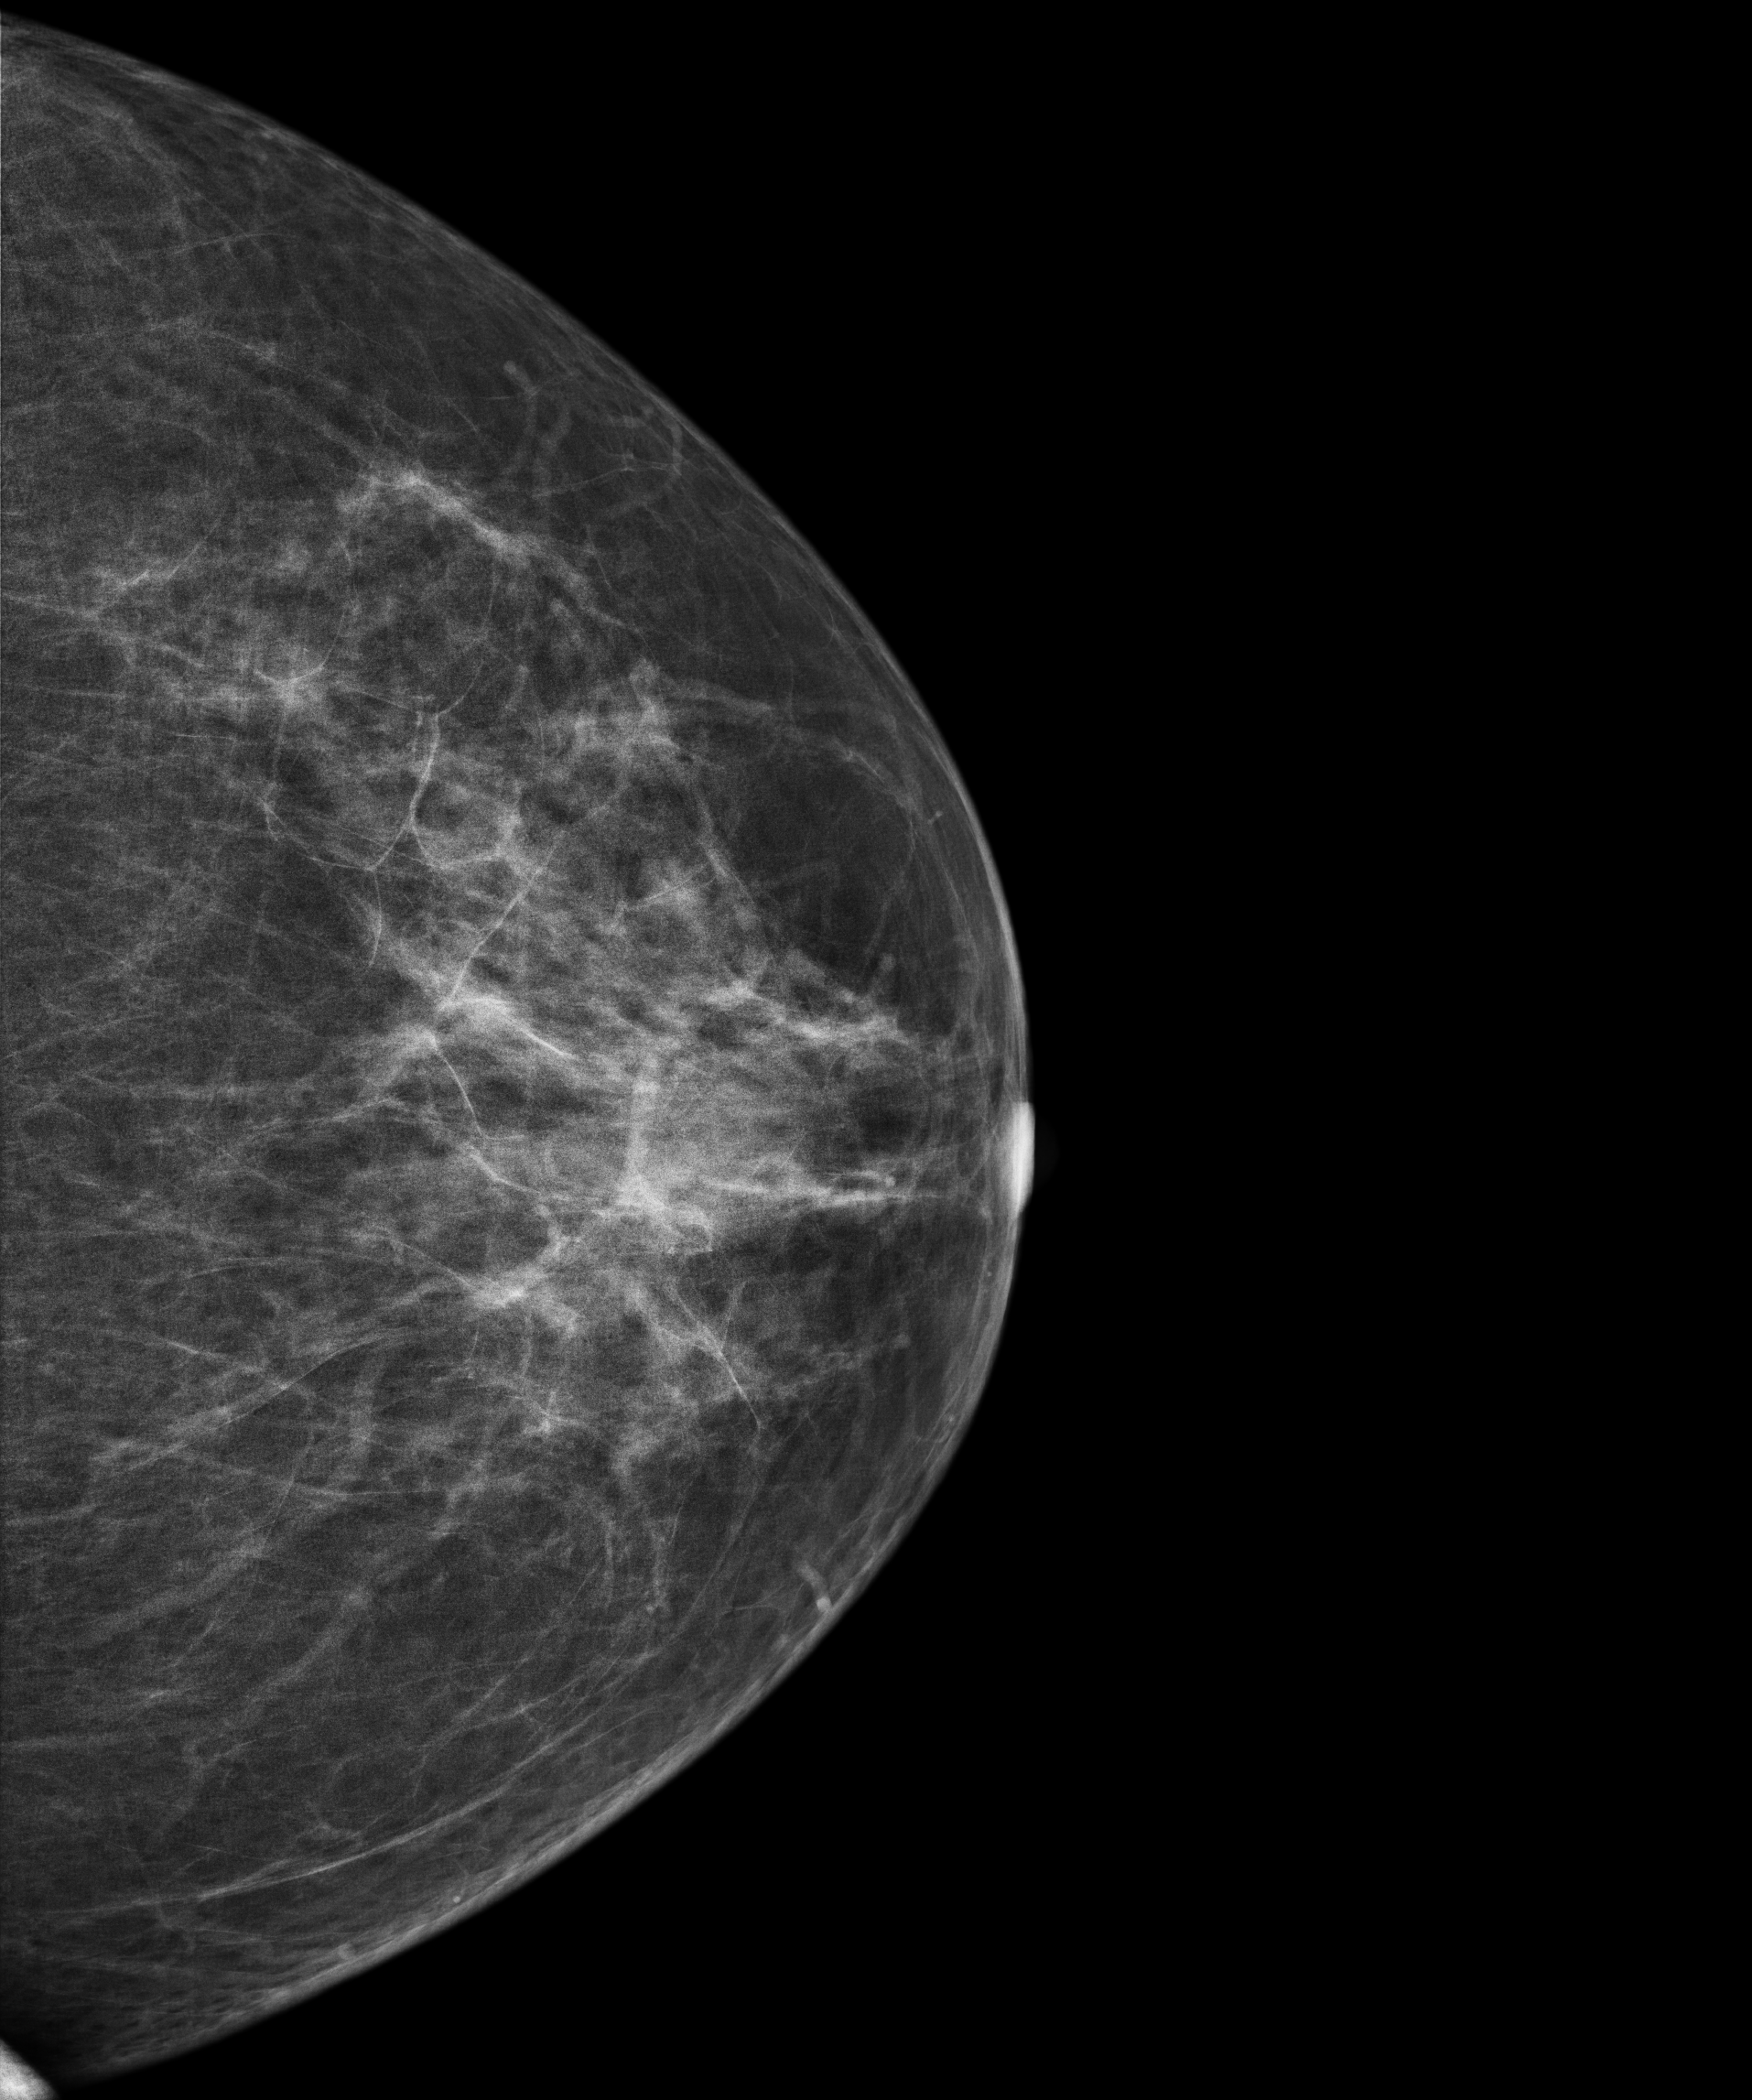
Mammogram — left cranio-caudal. 67-year-old patient.
Contralateral breast — no documented abnormality on this side.